Digital mammography. Left breast, CC projection. 31 y/o patient.
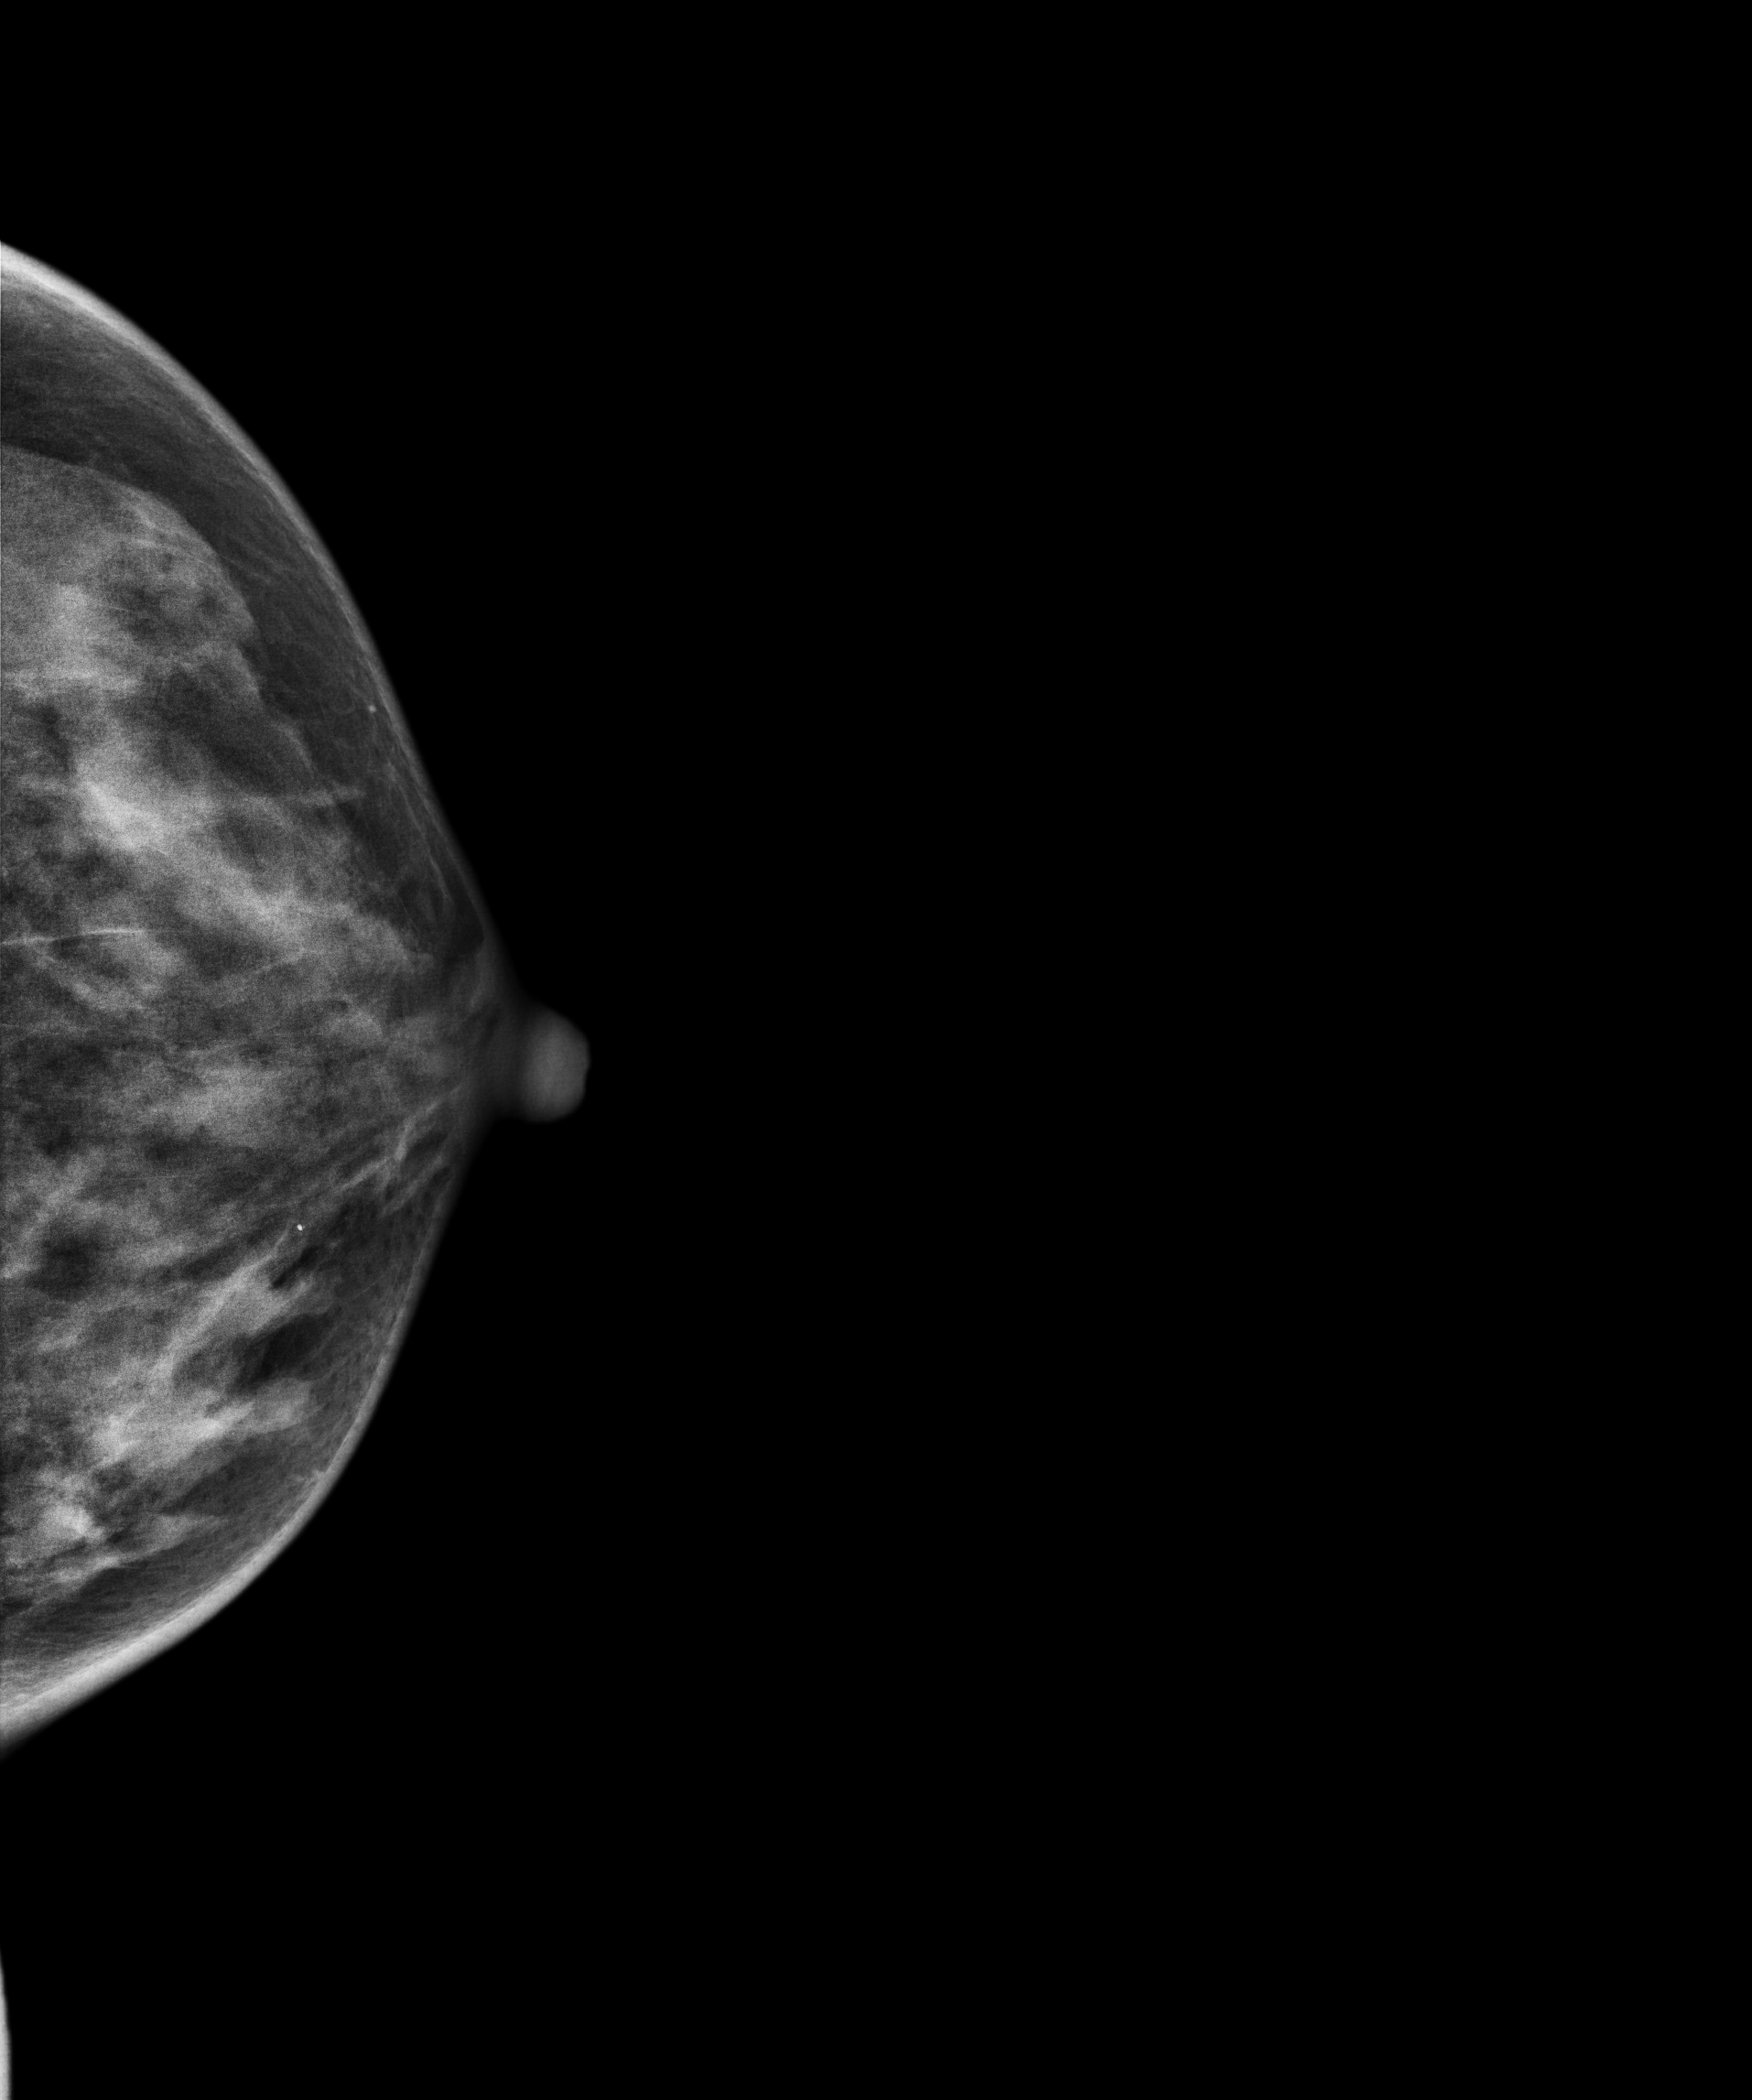
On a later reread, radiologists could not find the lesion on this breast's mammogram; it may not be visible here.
This breast has a mass, pathology-confirmed malignant.